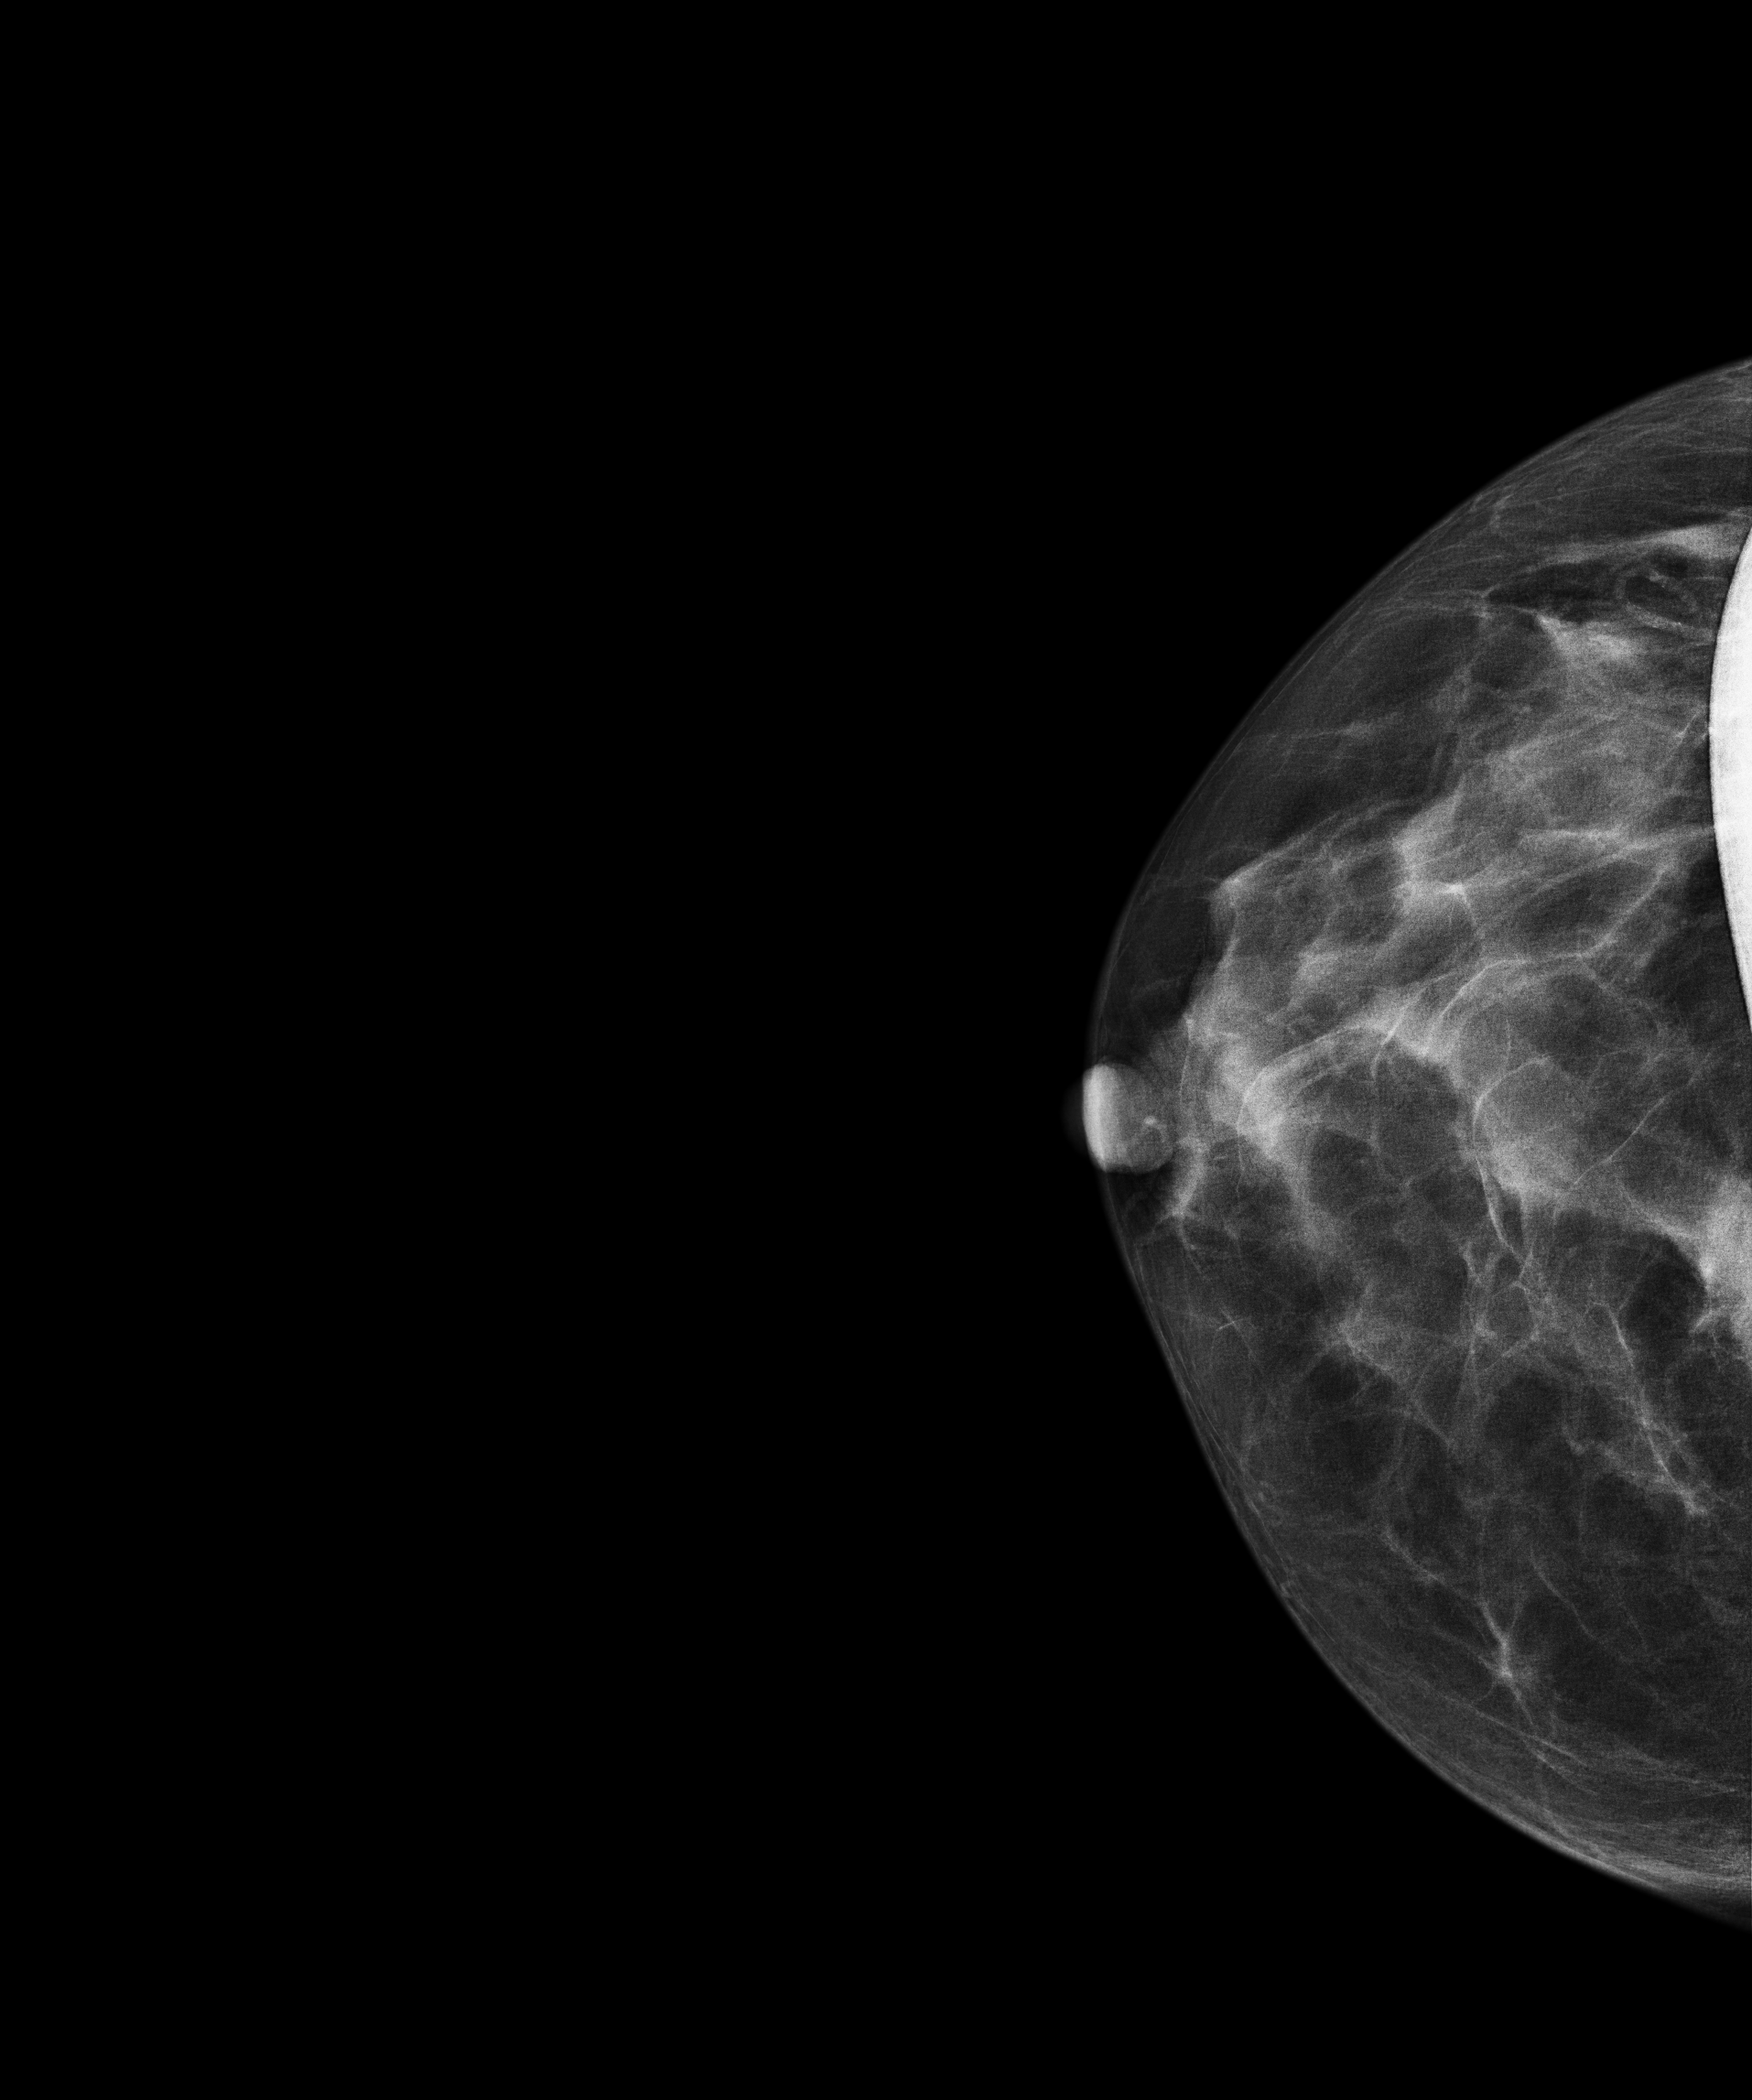
Mammogram — right cranio-caudal. 58 y/o patient.
This breast has a mass, histologically confirmed malignant.